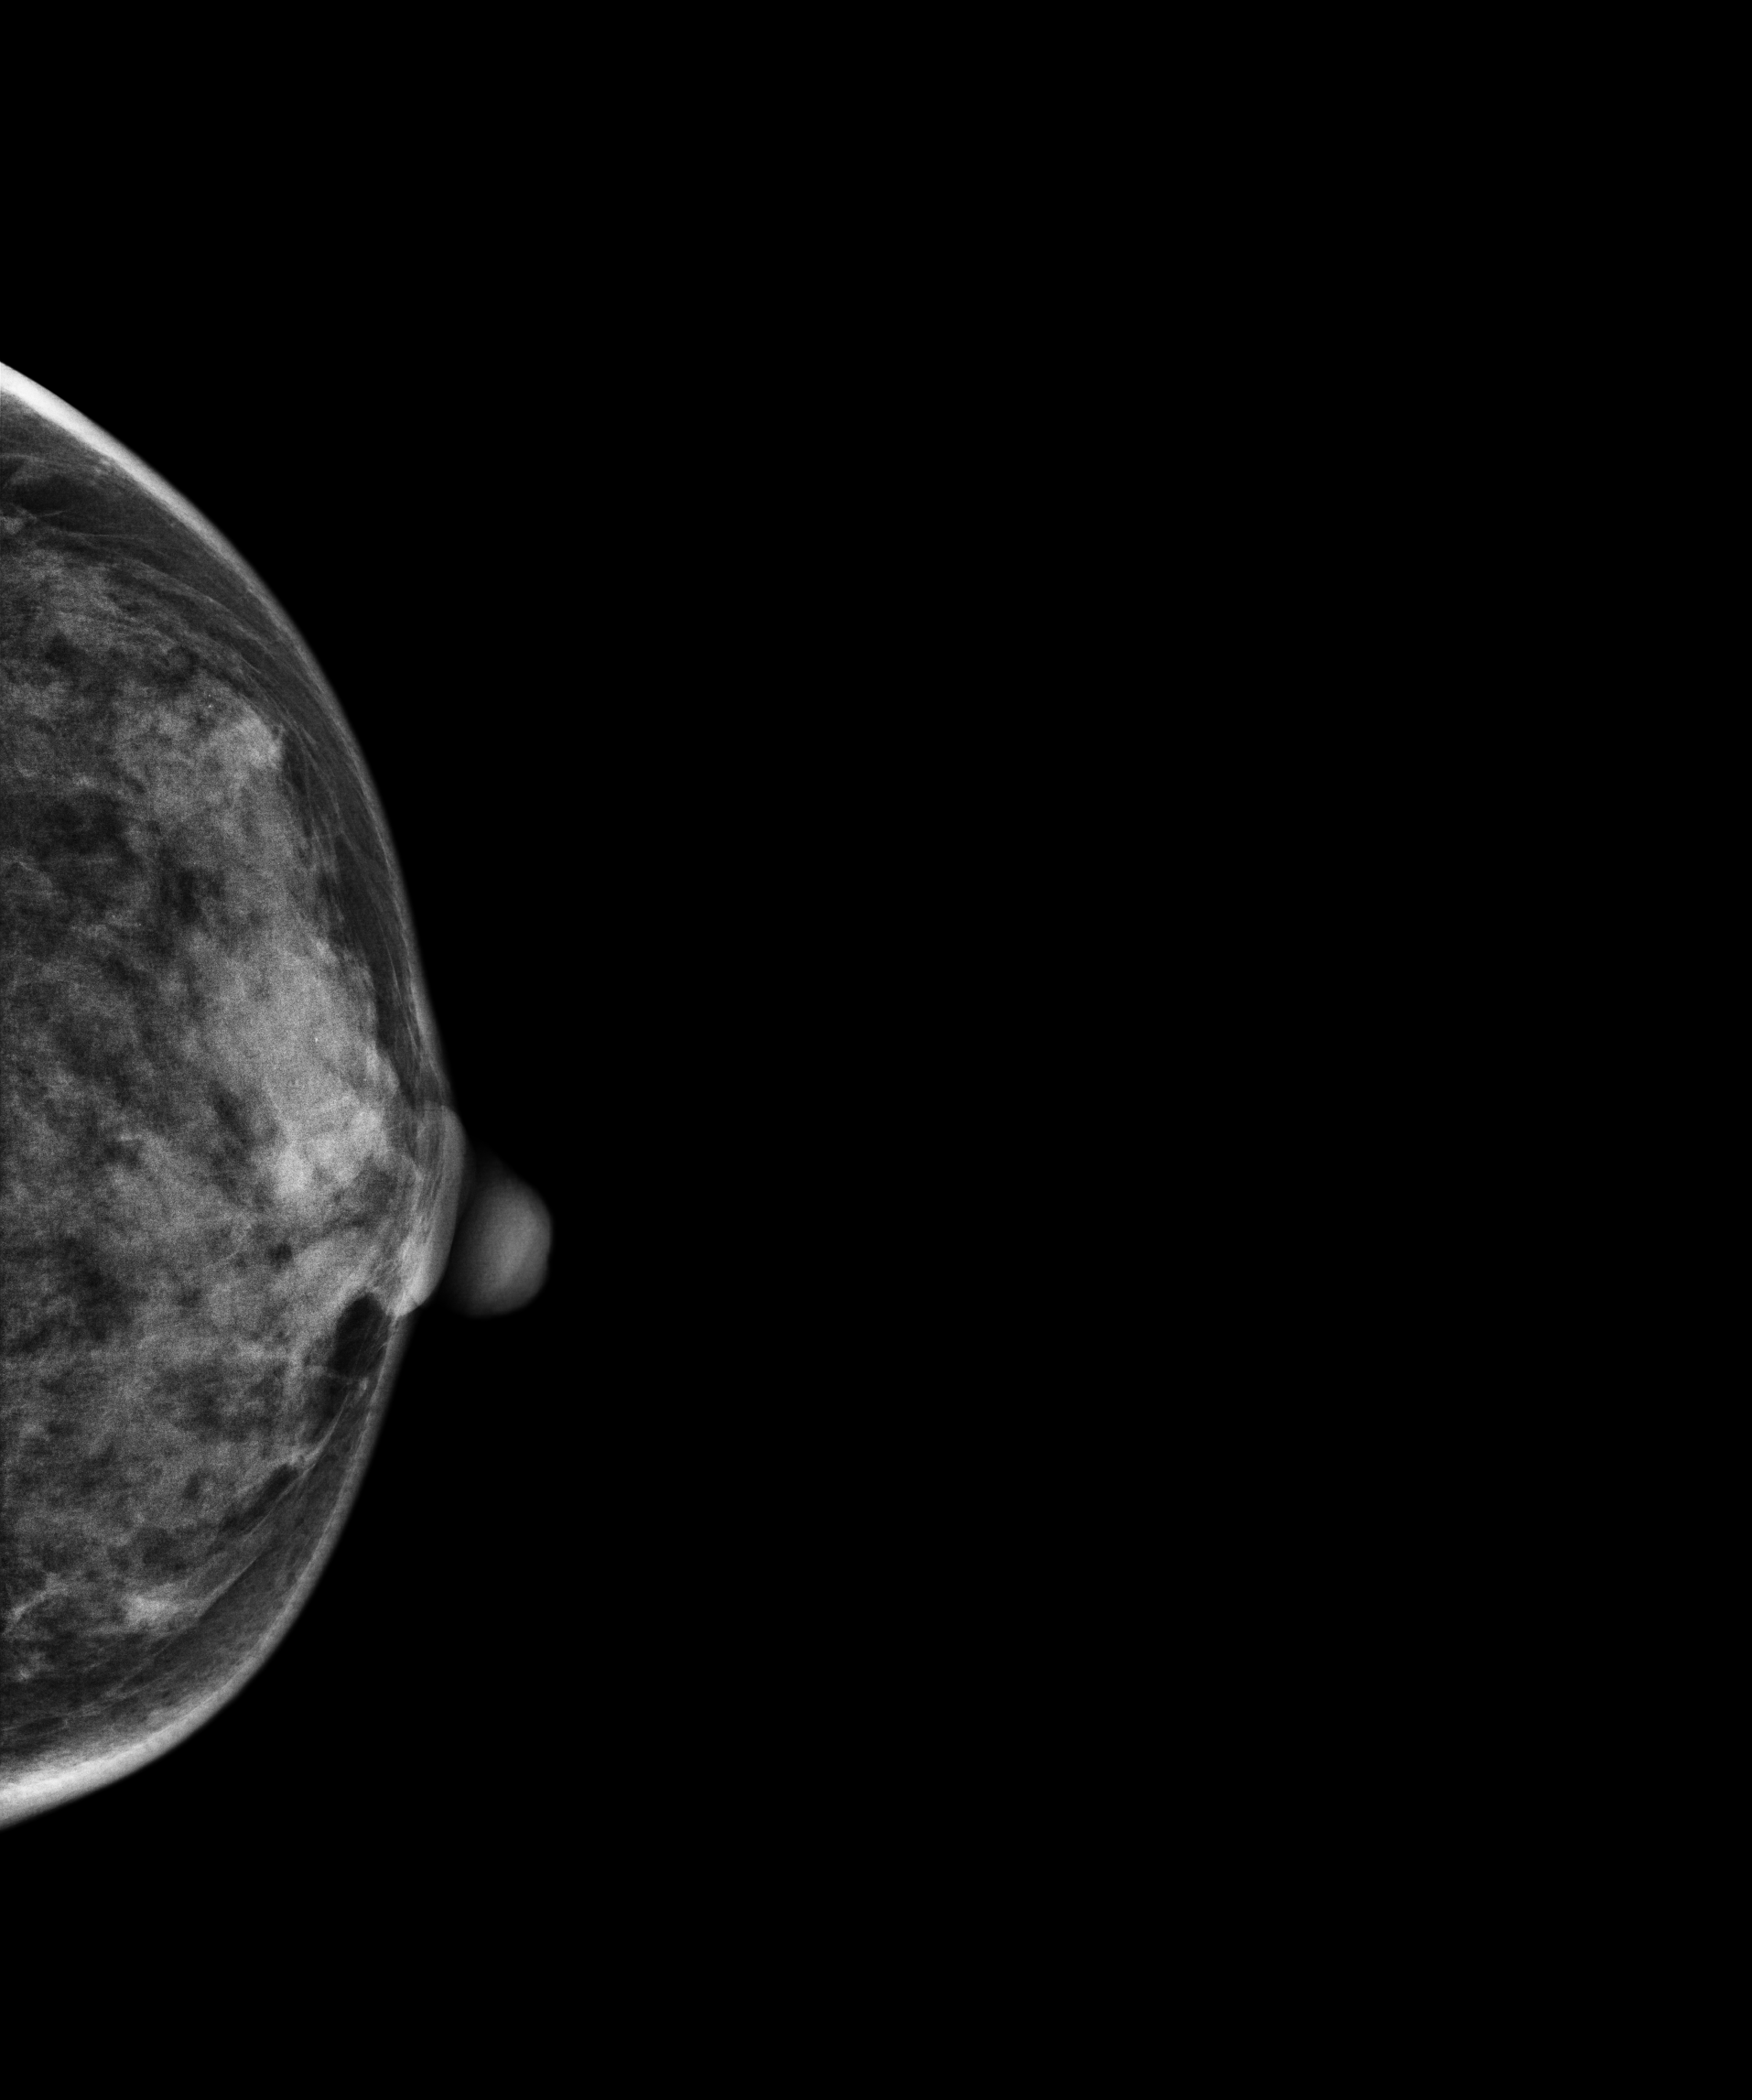
CC mammogram of the left breast. 49 y/o patient.
This breast has calcifications, biopsy-proven benign.